Digital mammography. Right breast, medio-lateral oblique projection. 42-year-old patient.
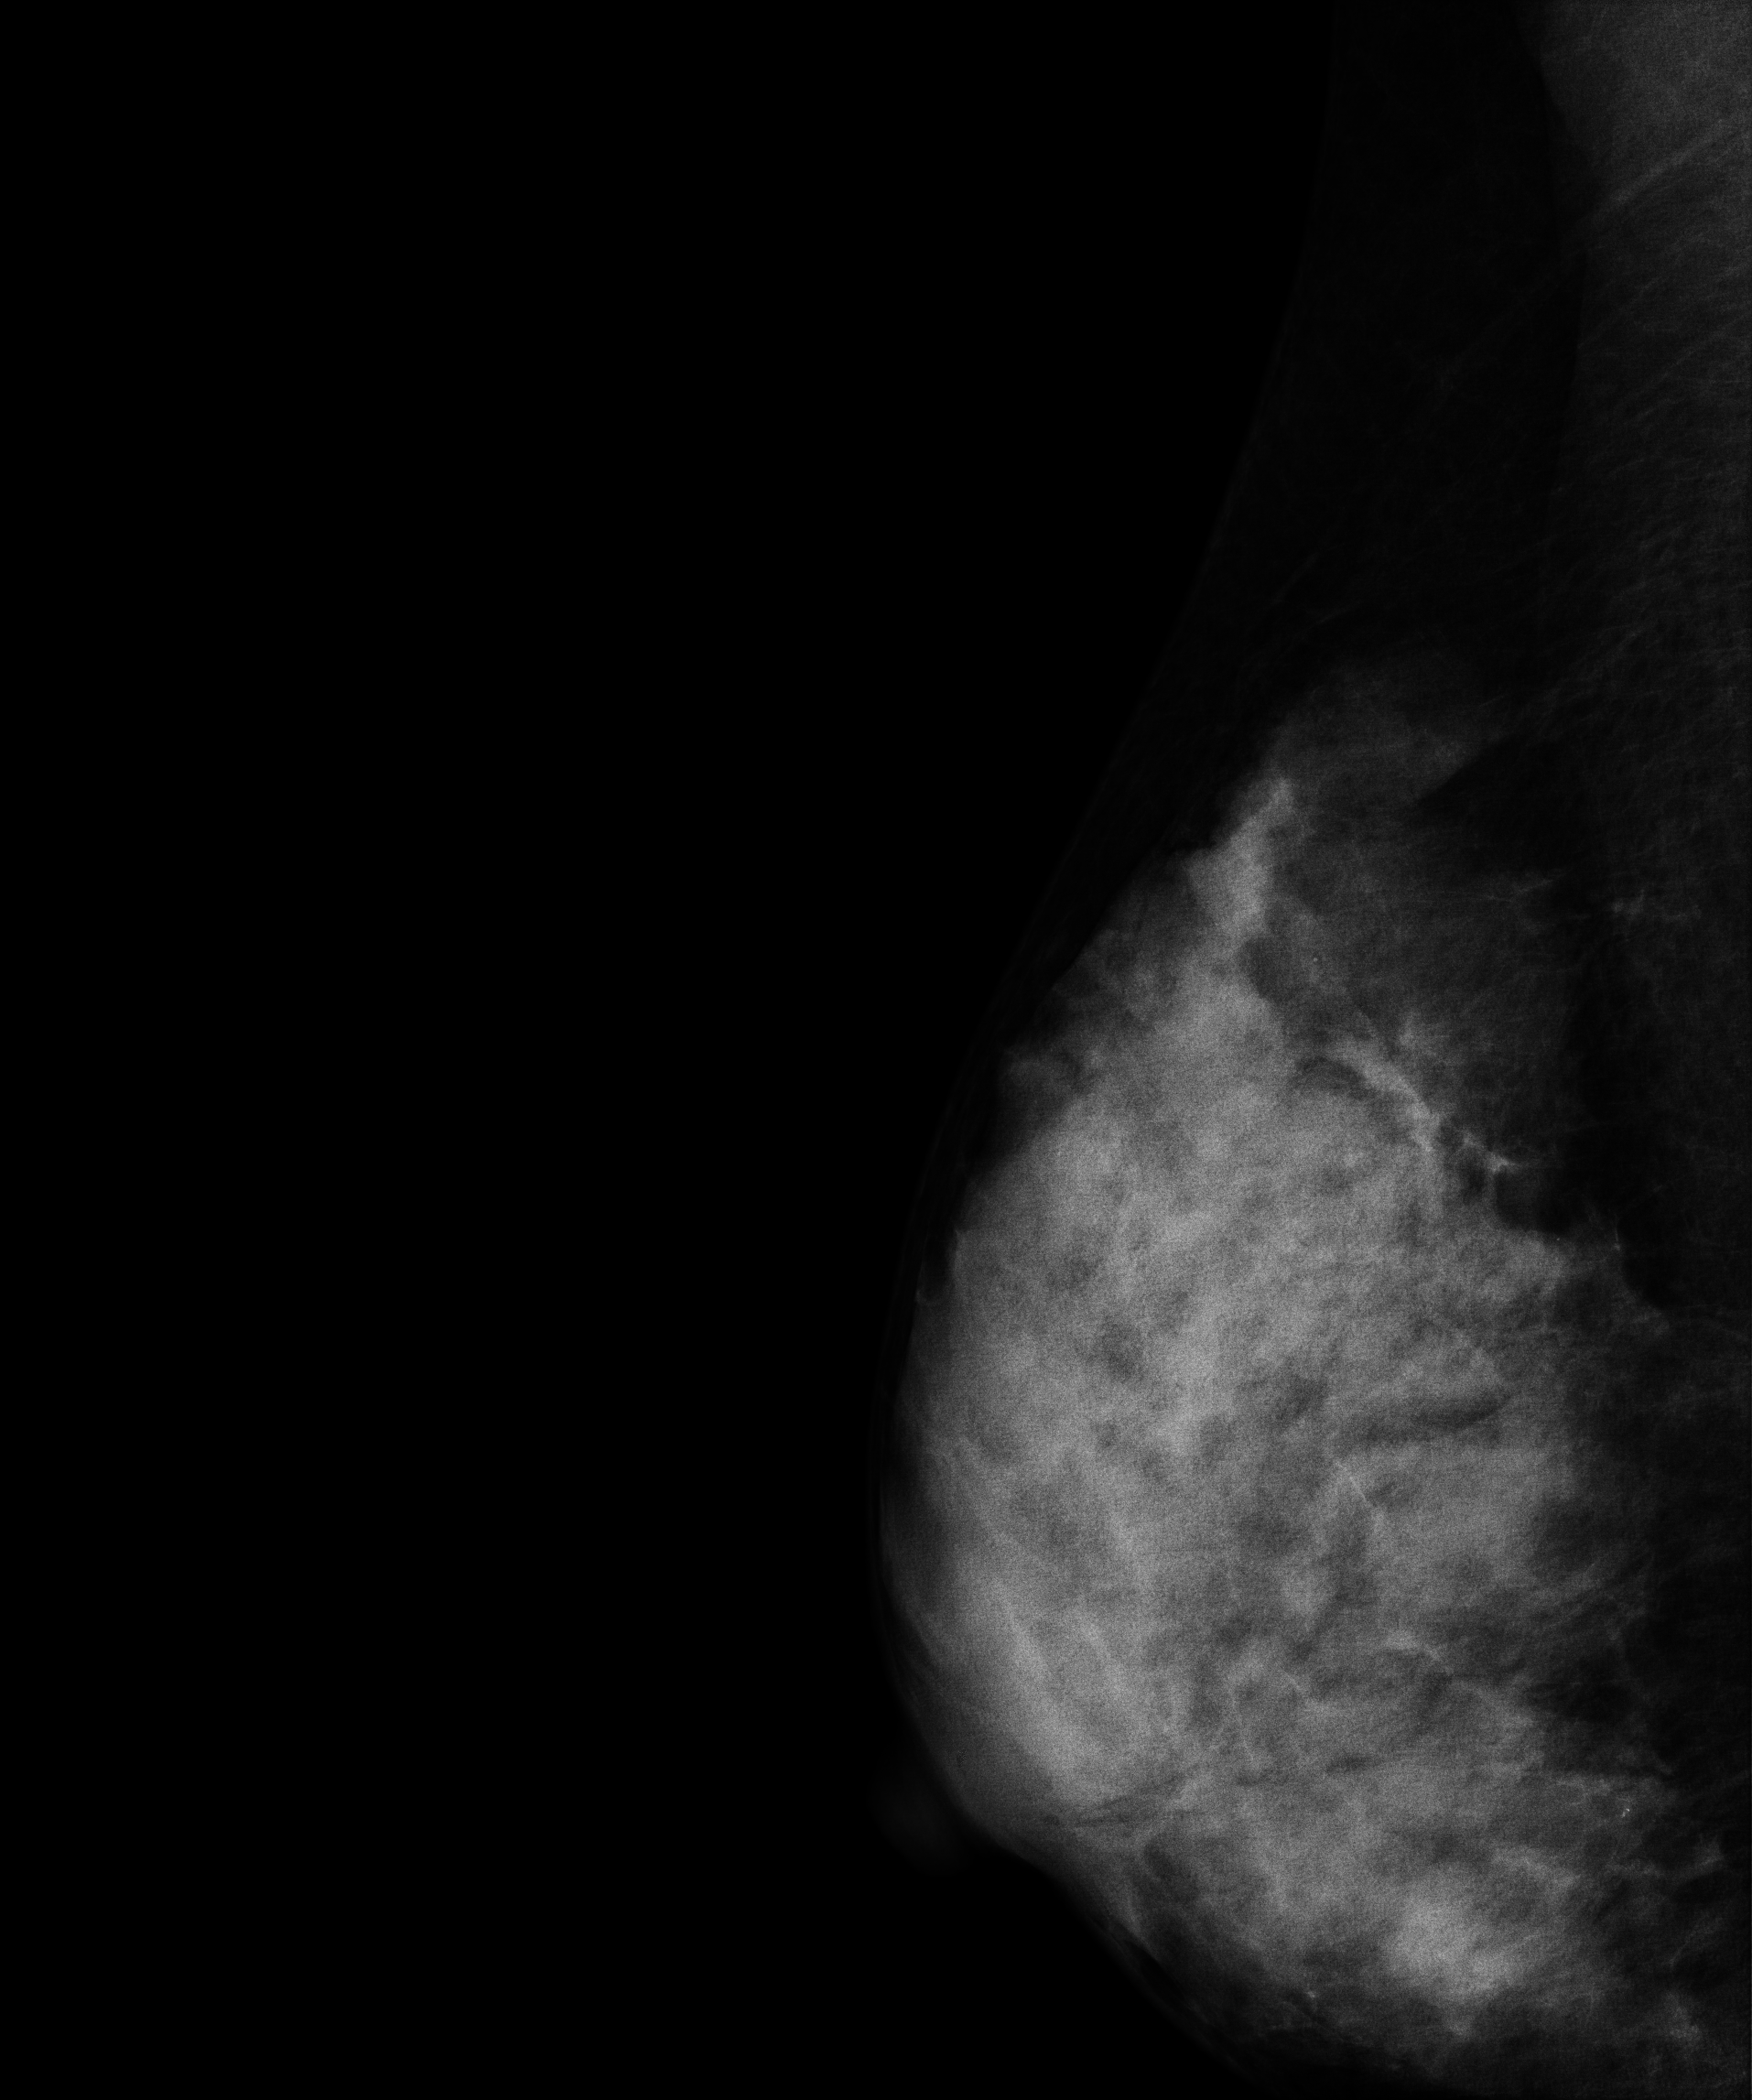
This breast has calcifications, pathology-confirmed benign.